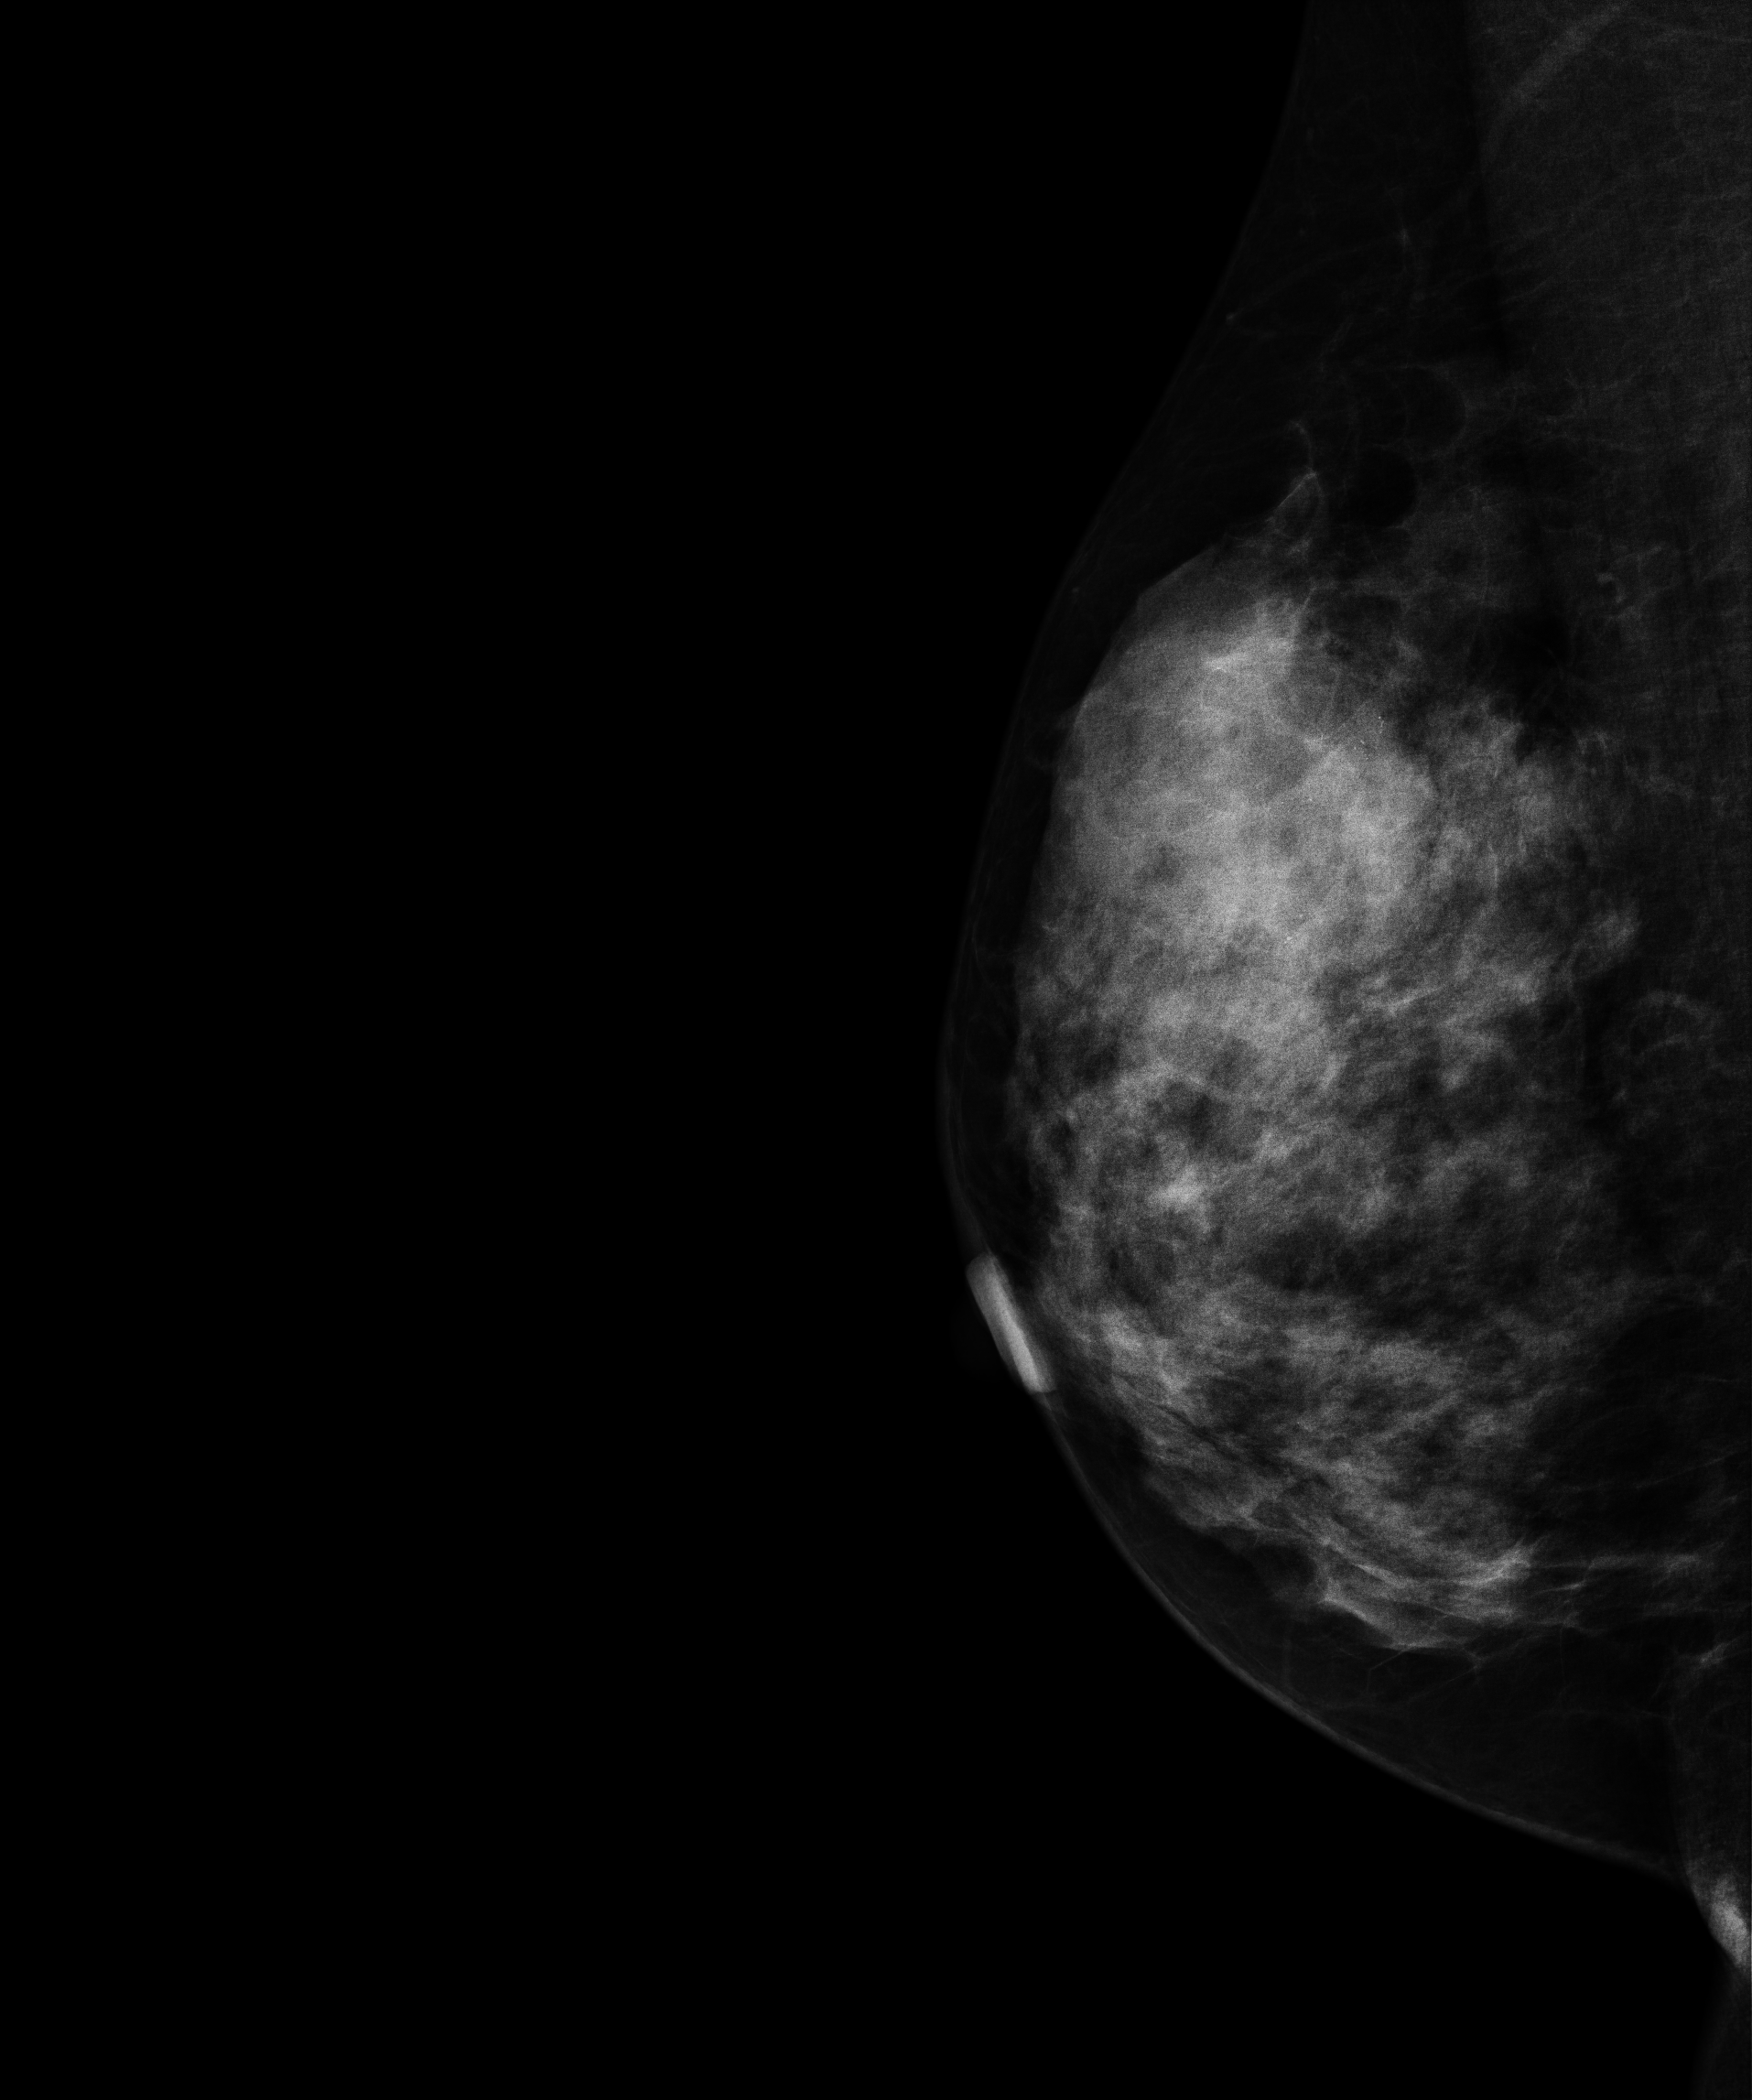
MLO mammogram of the right breast. 48 y/o patient.
This breast has a mass and calcifications, biopsy-proven malignant.